Digital mammography. Left breast, CC projection. 61 y/o patient.
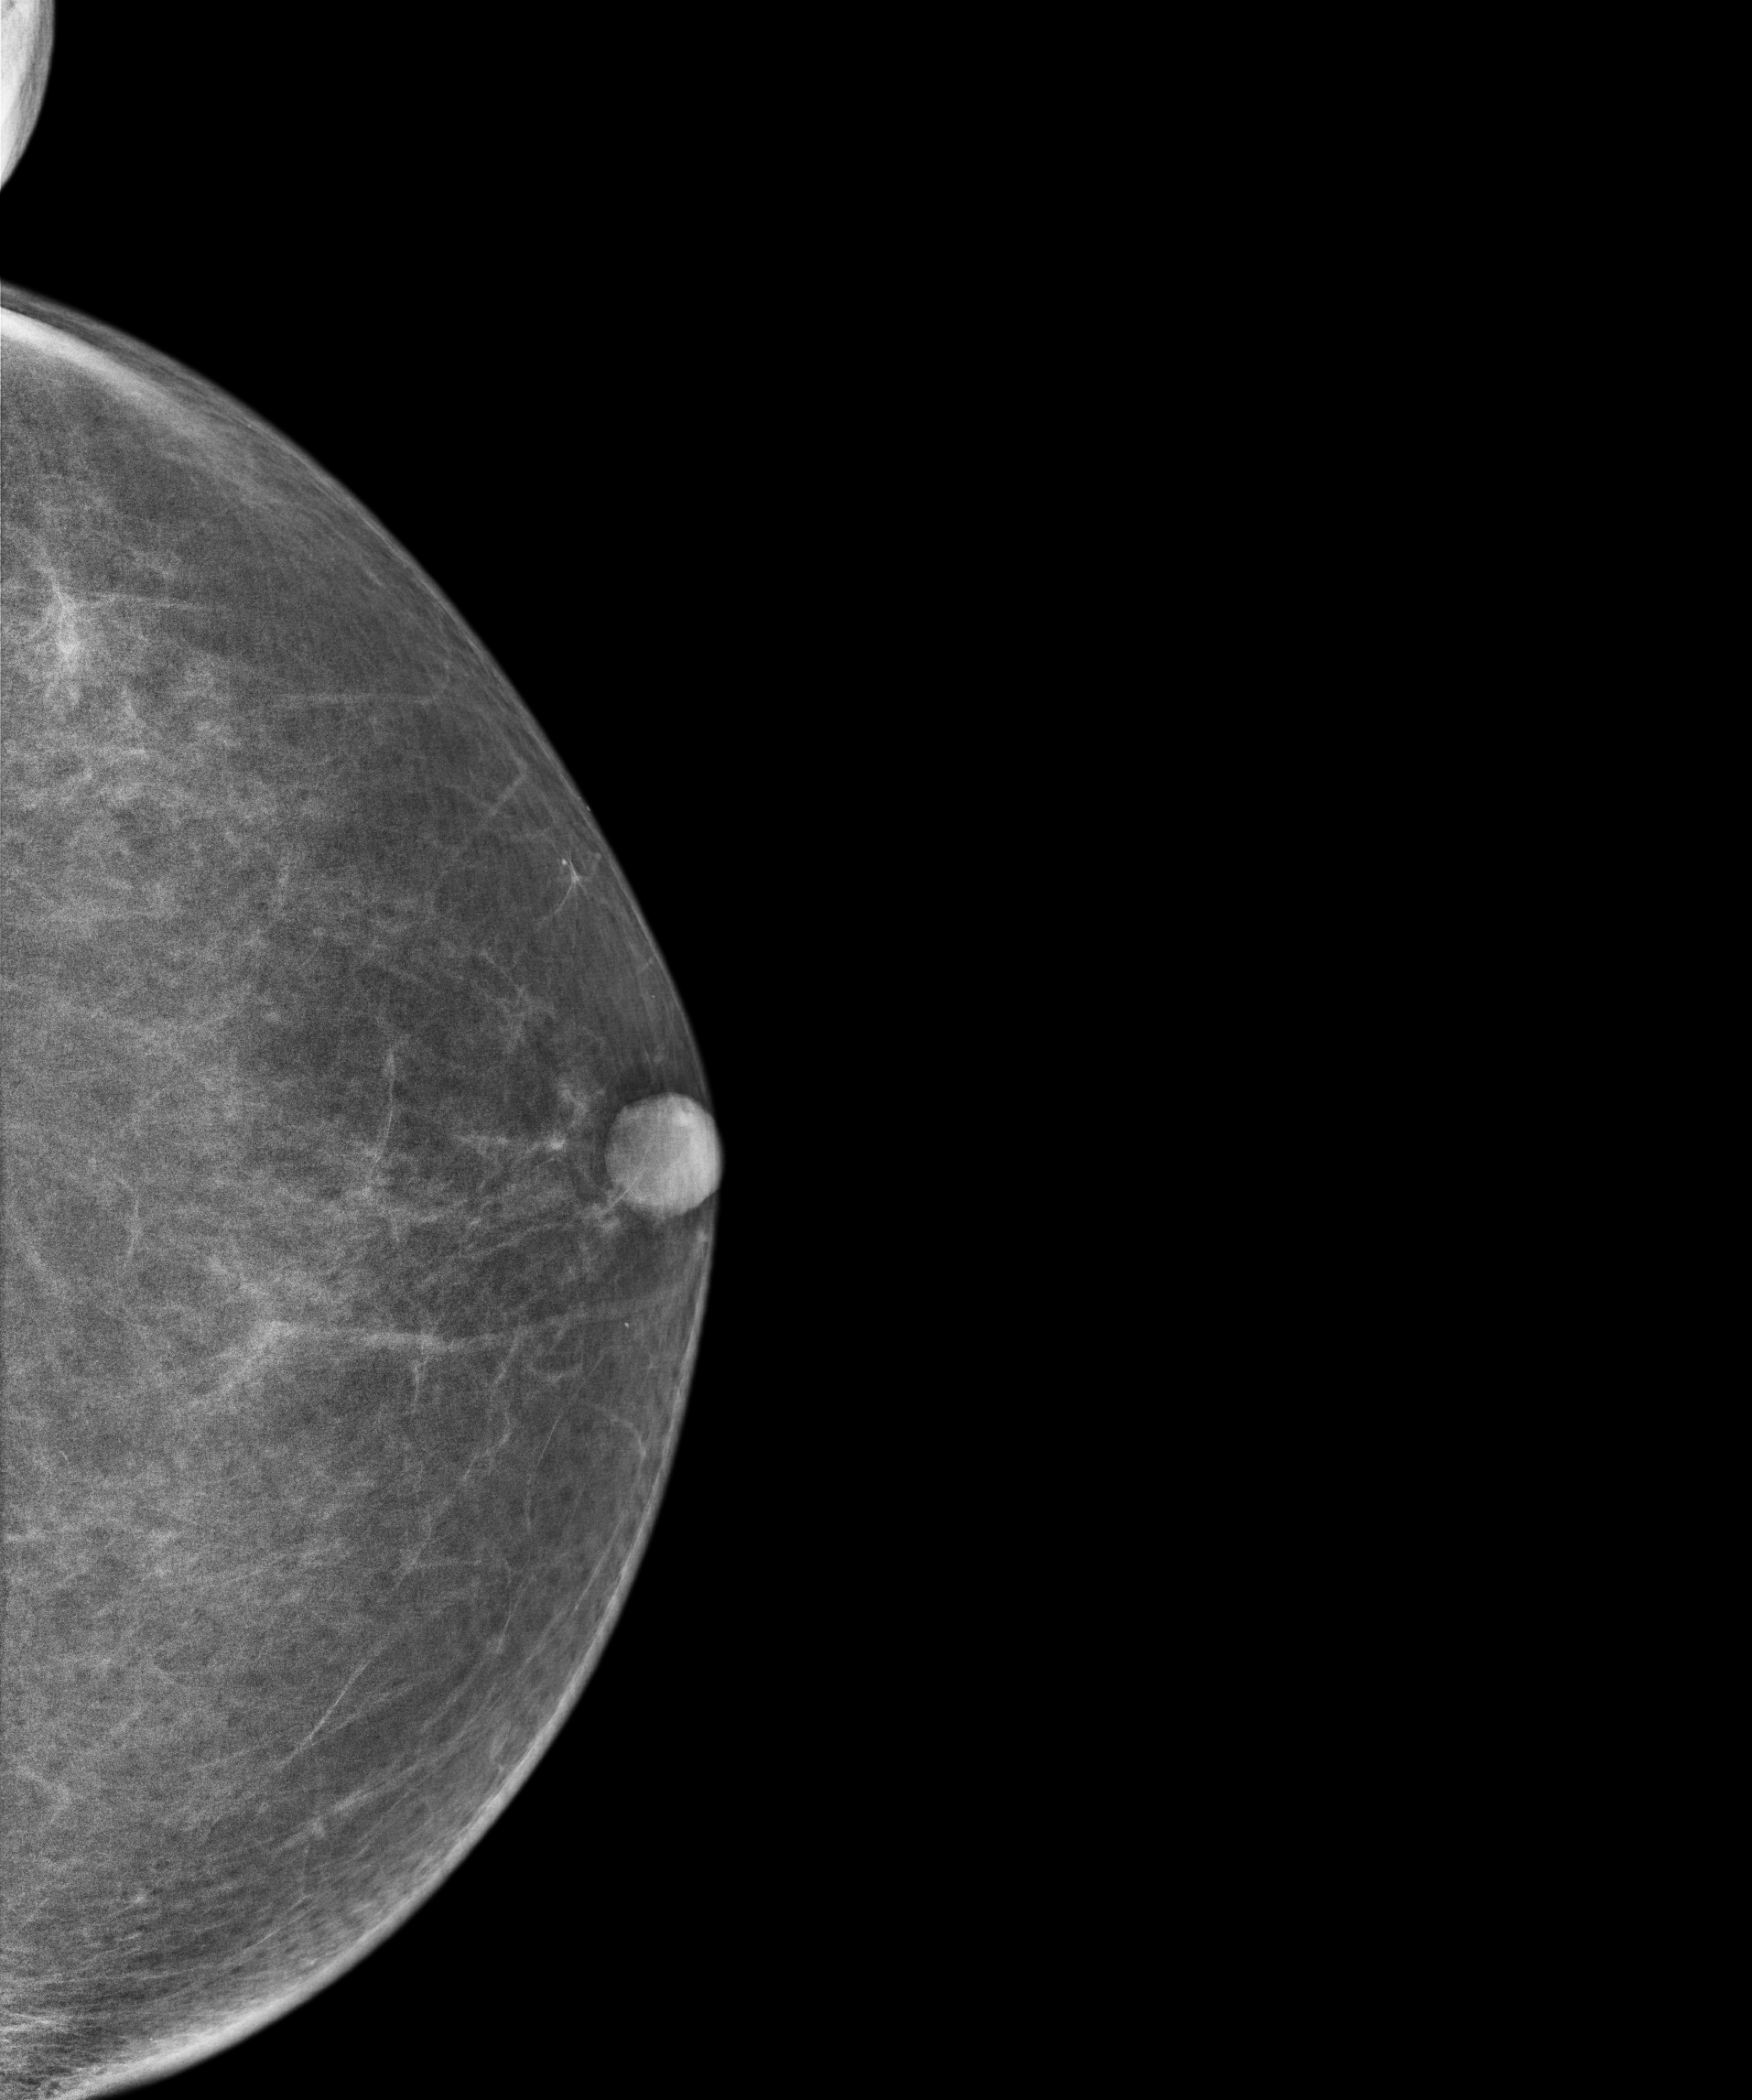
Contralateral breast — no documented abnormality on this side.